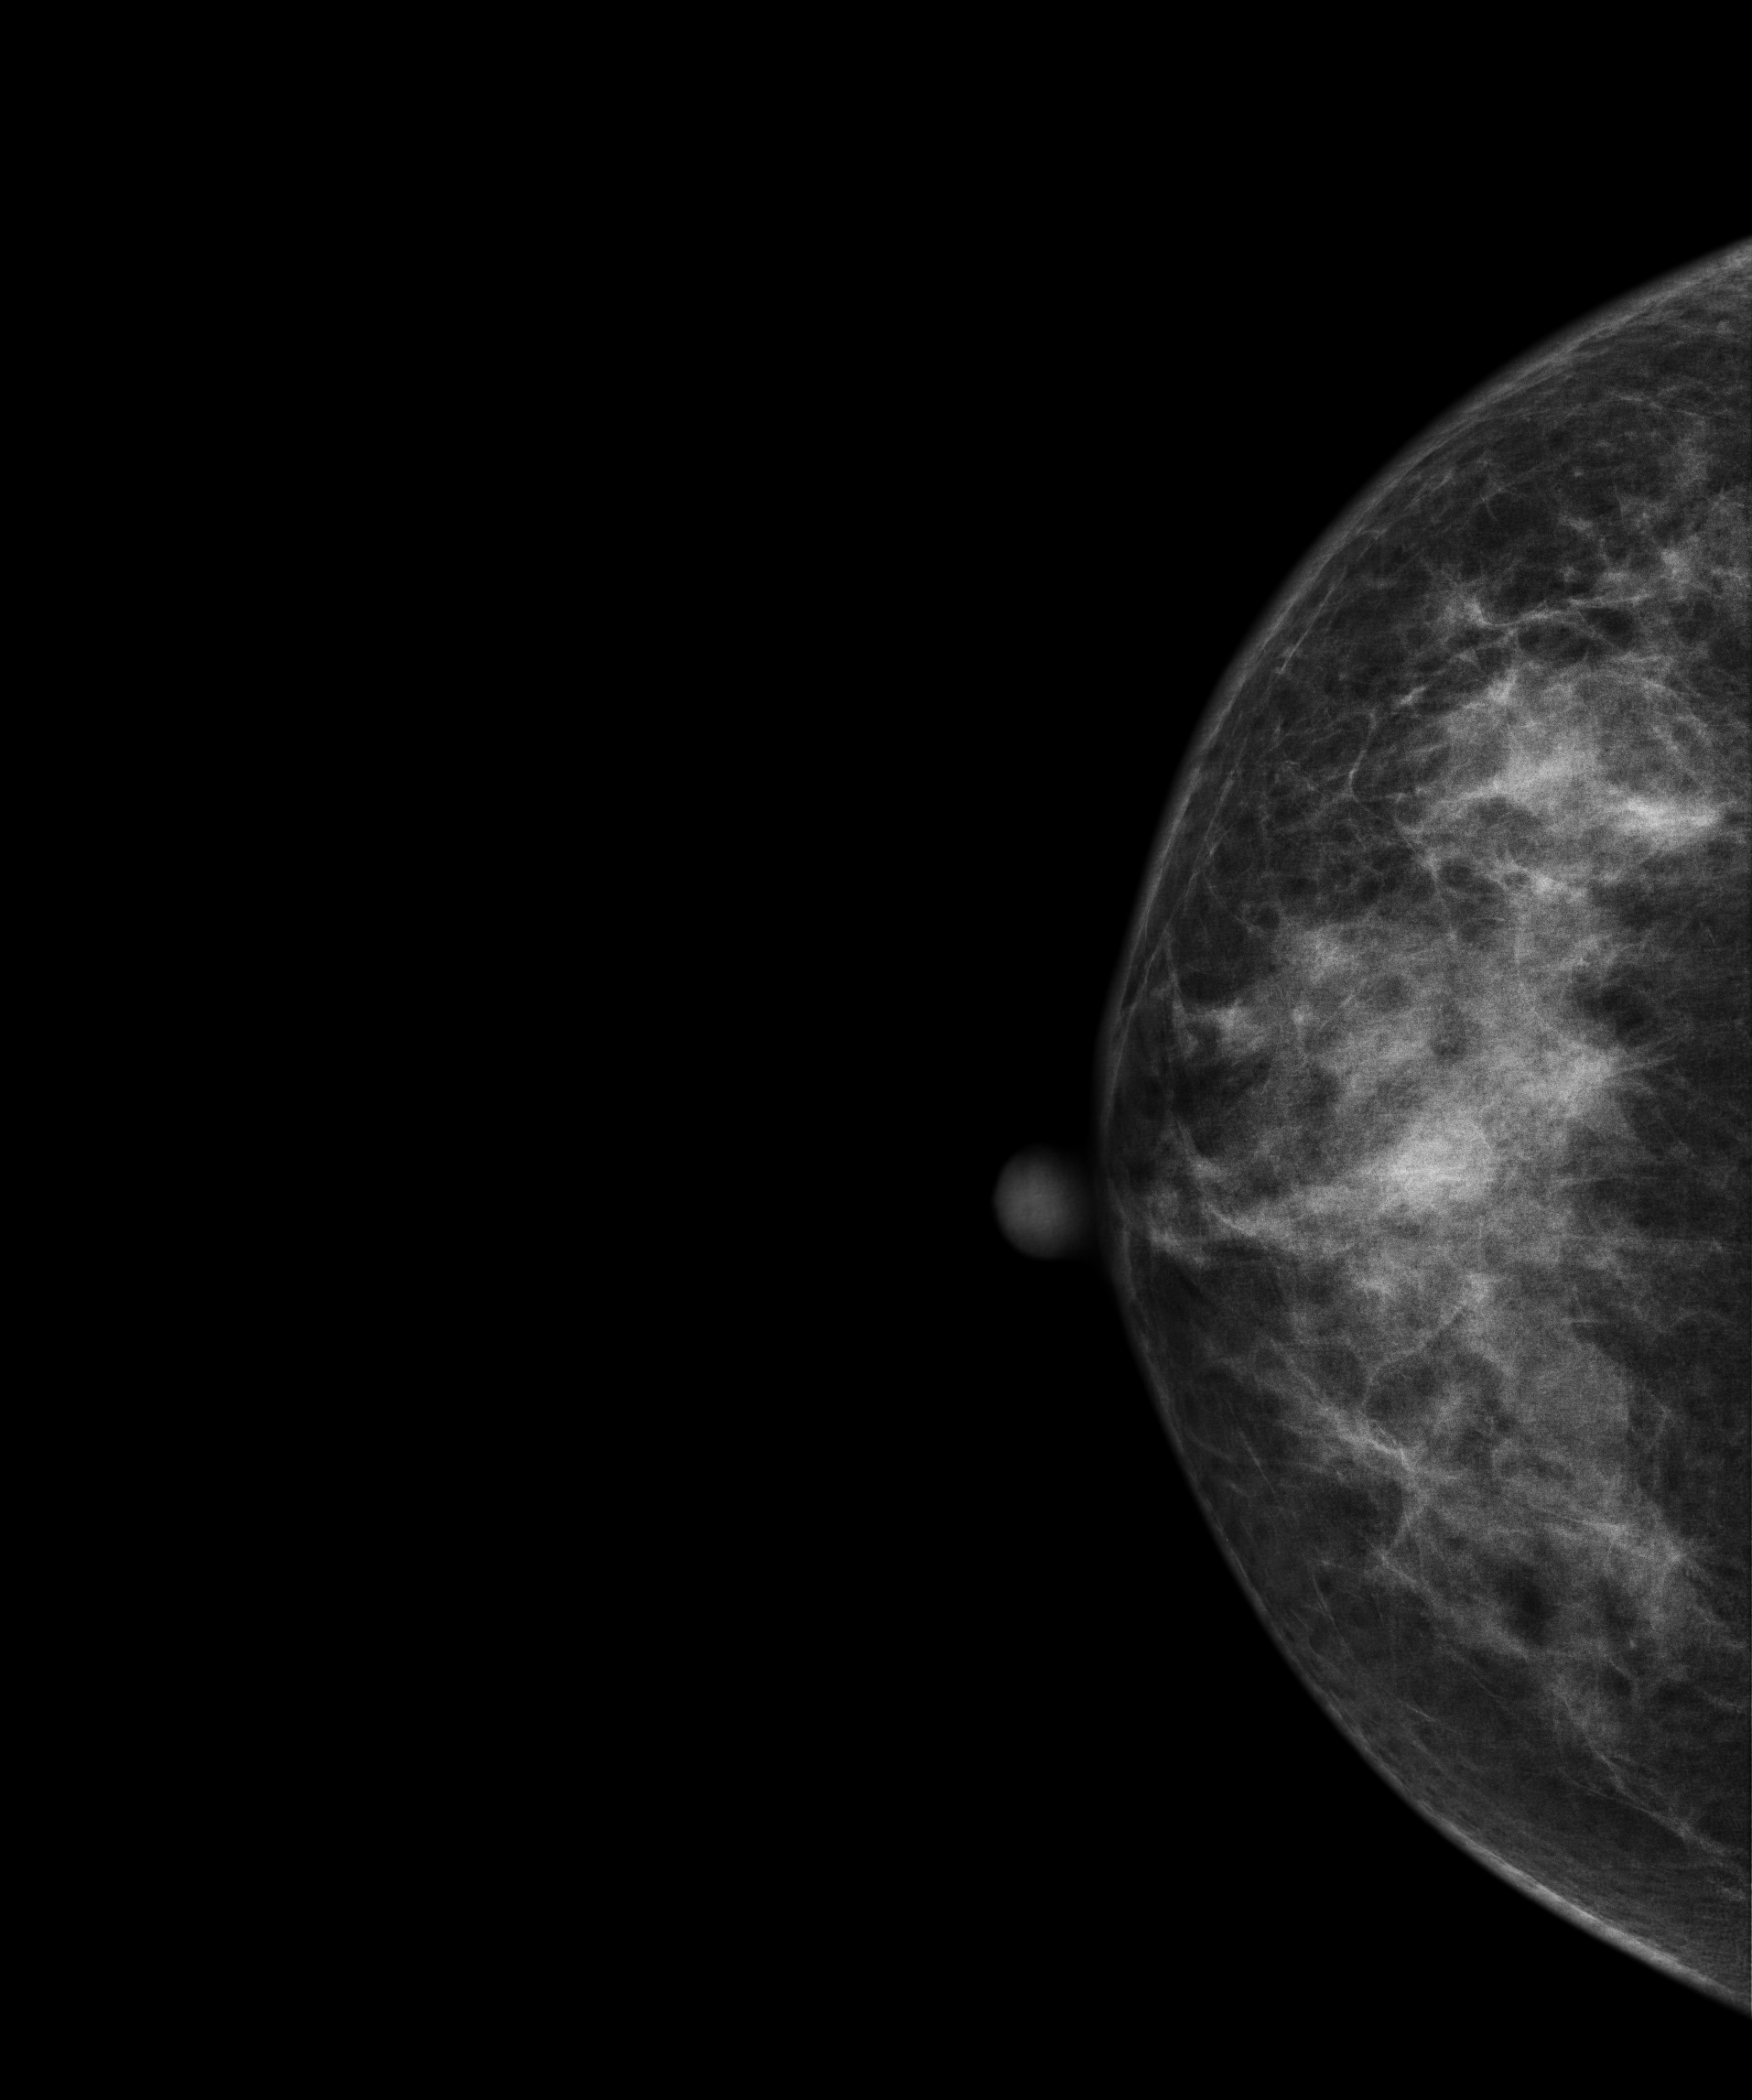
CC mammogram of the right breast. 51-year-old patient.
This breast has a mass, histologically confirmed malignant.